Cranio-caudal mammogram of the right breast. Patient age 51.
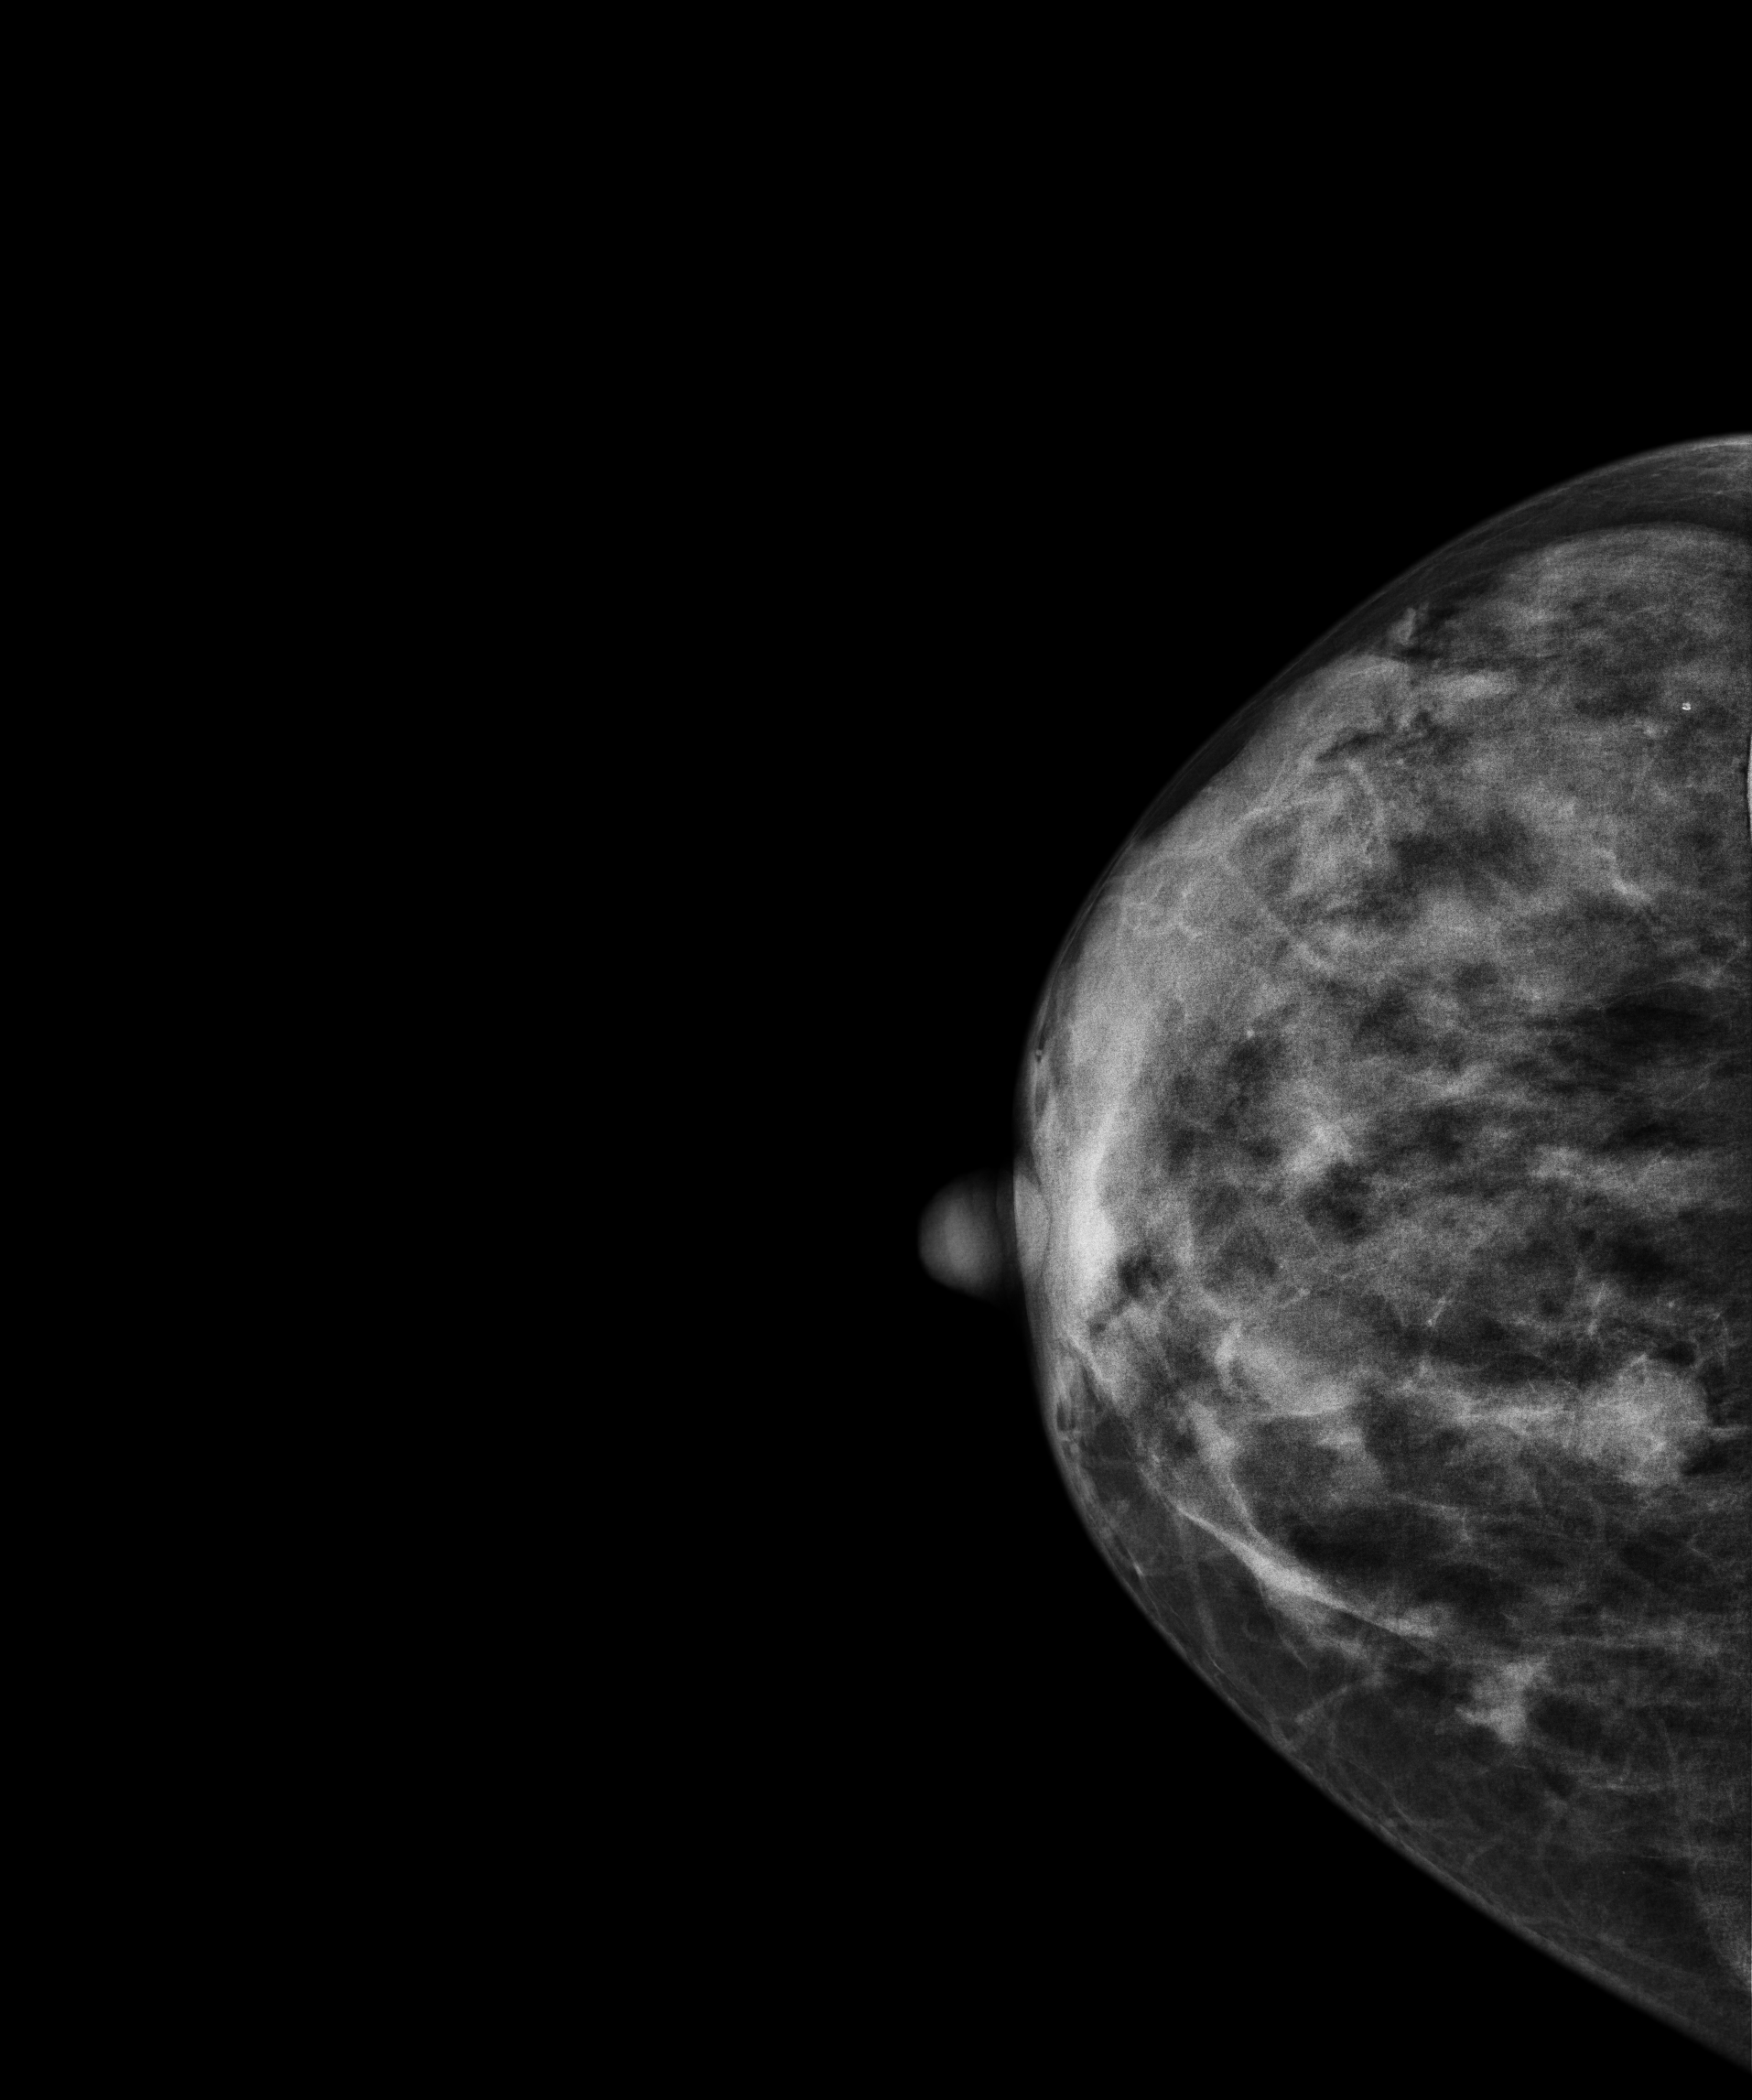
This breast has a mass, pathology-confirmed malignant.